Mammogram — left medio-lateral oblique. 45-year-old patient.
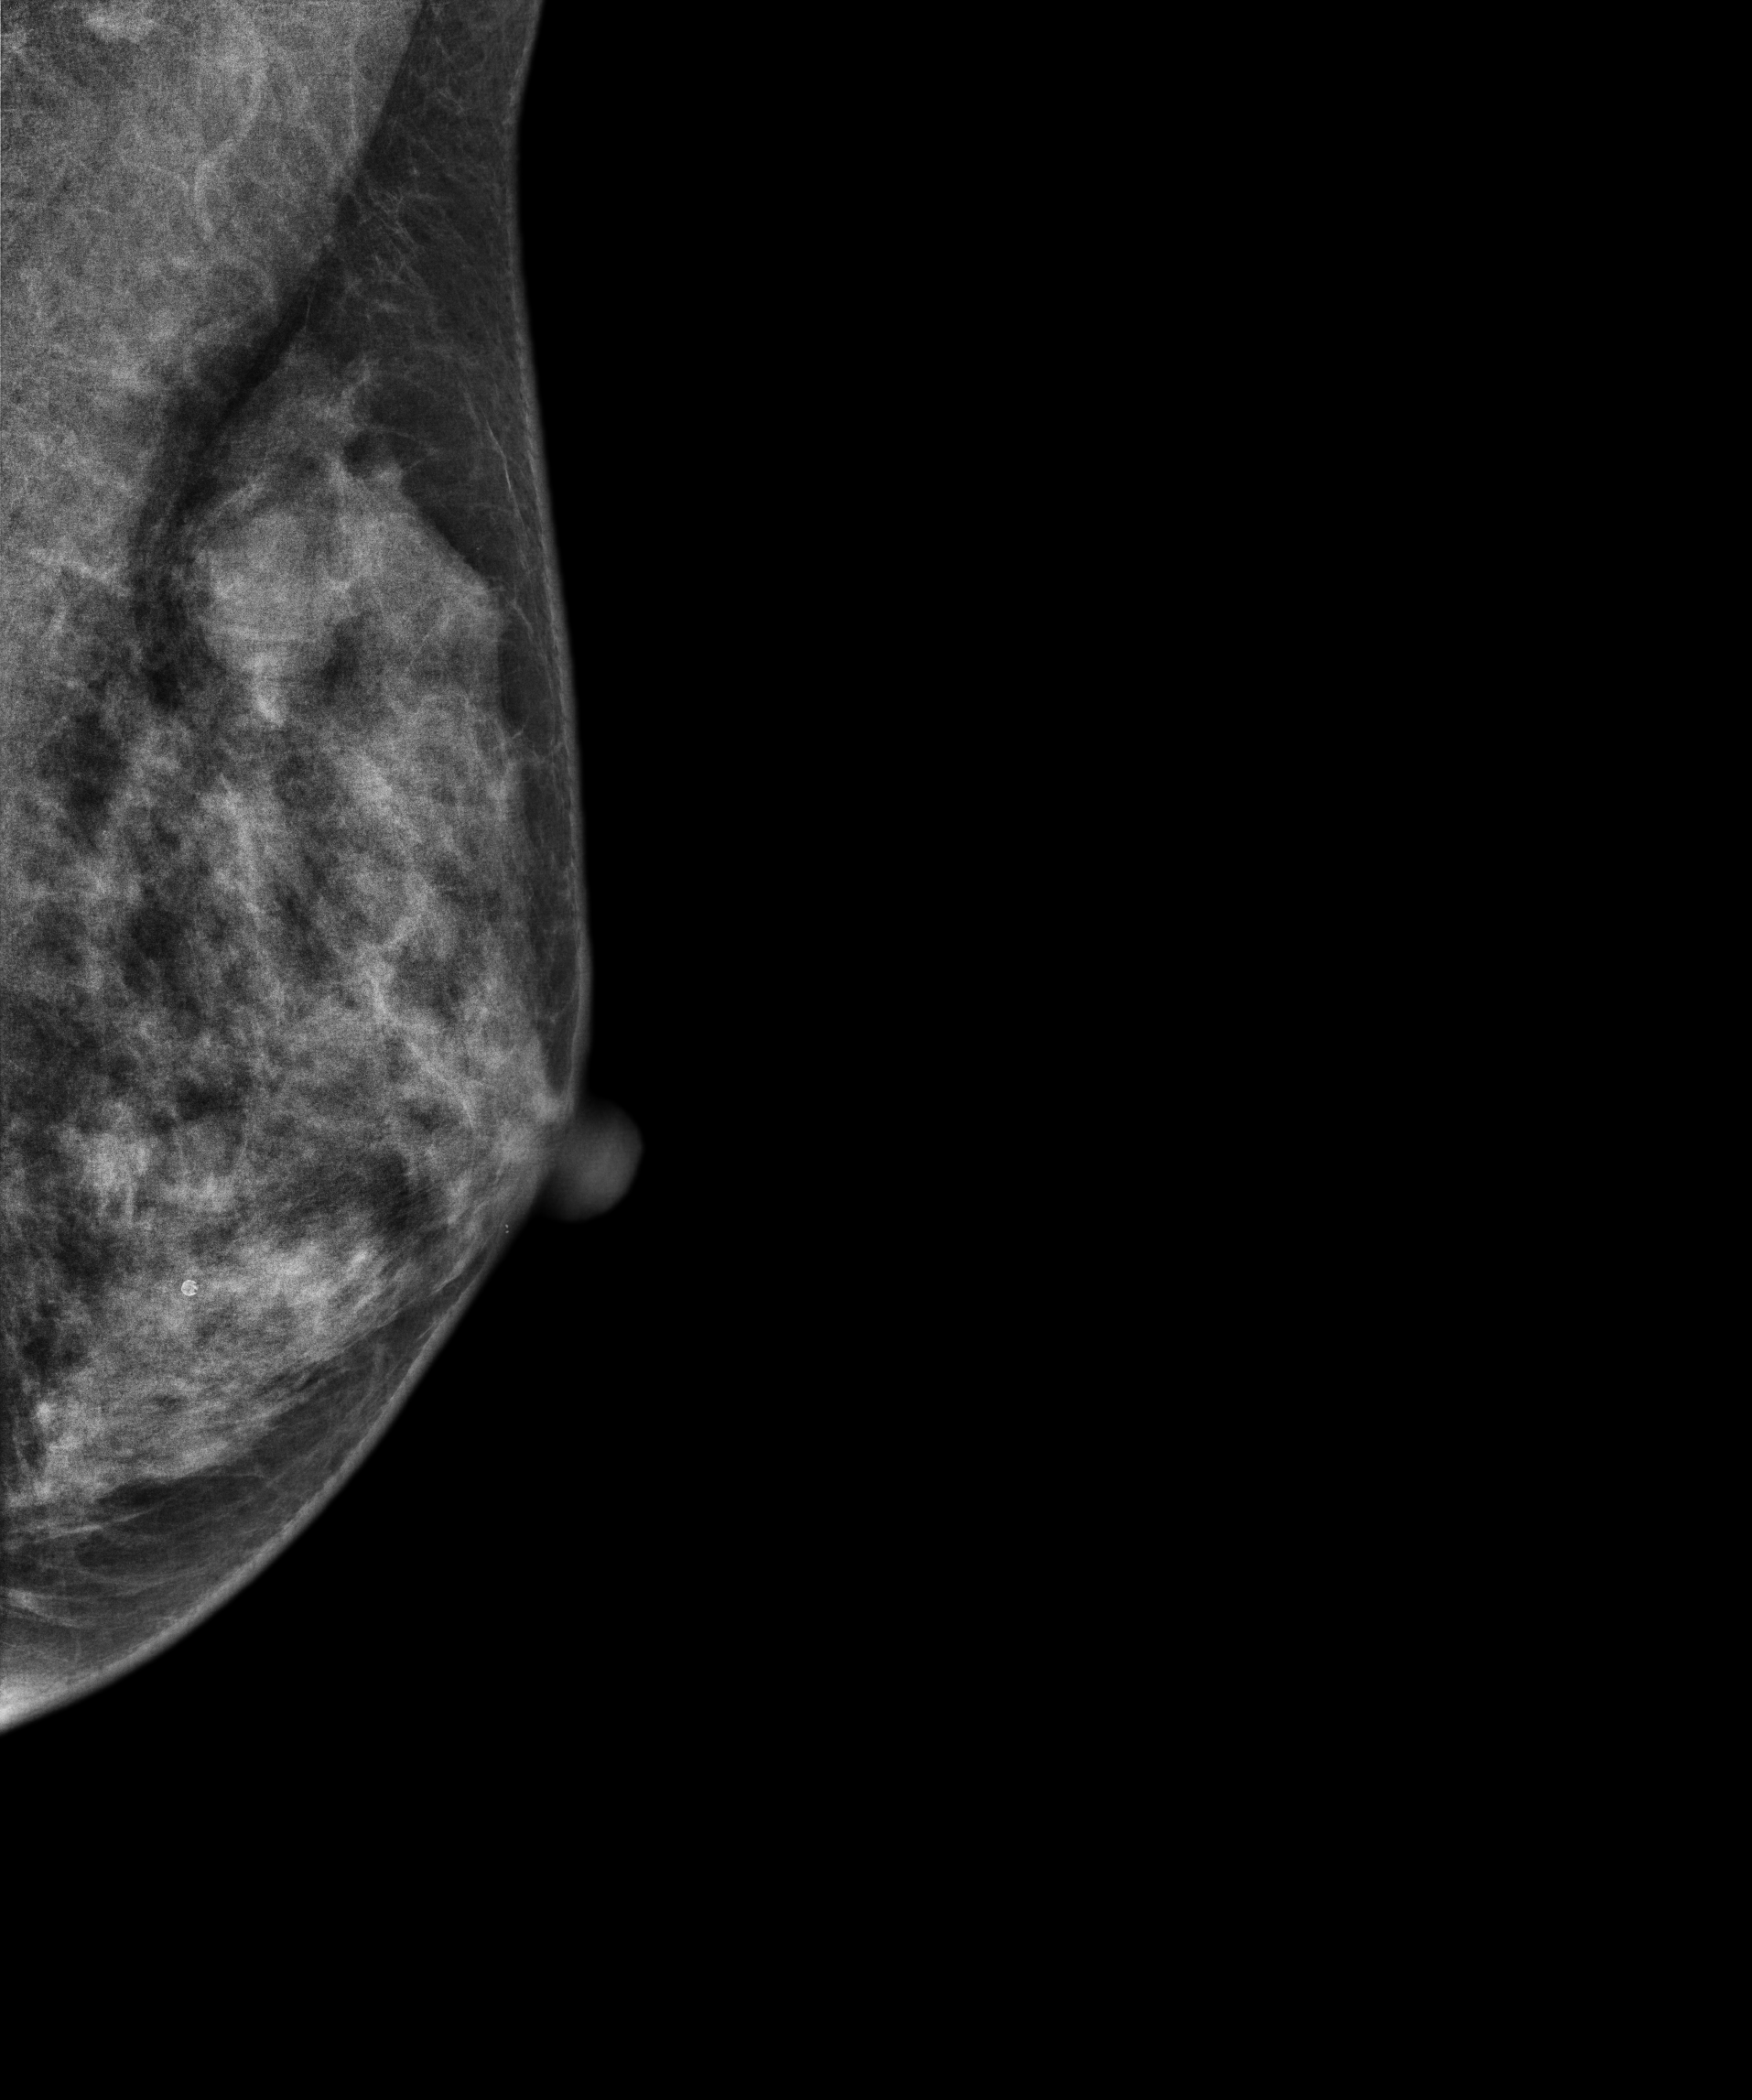
This breast has a mass and calcifications, pathology-confirmed benign.